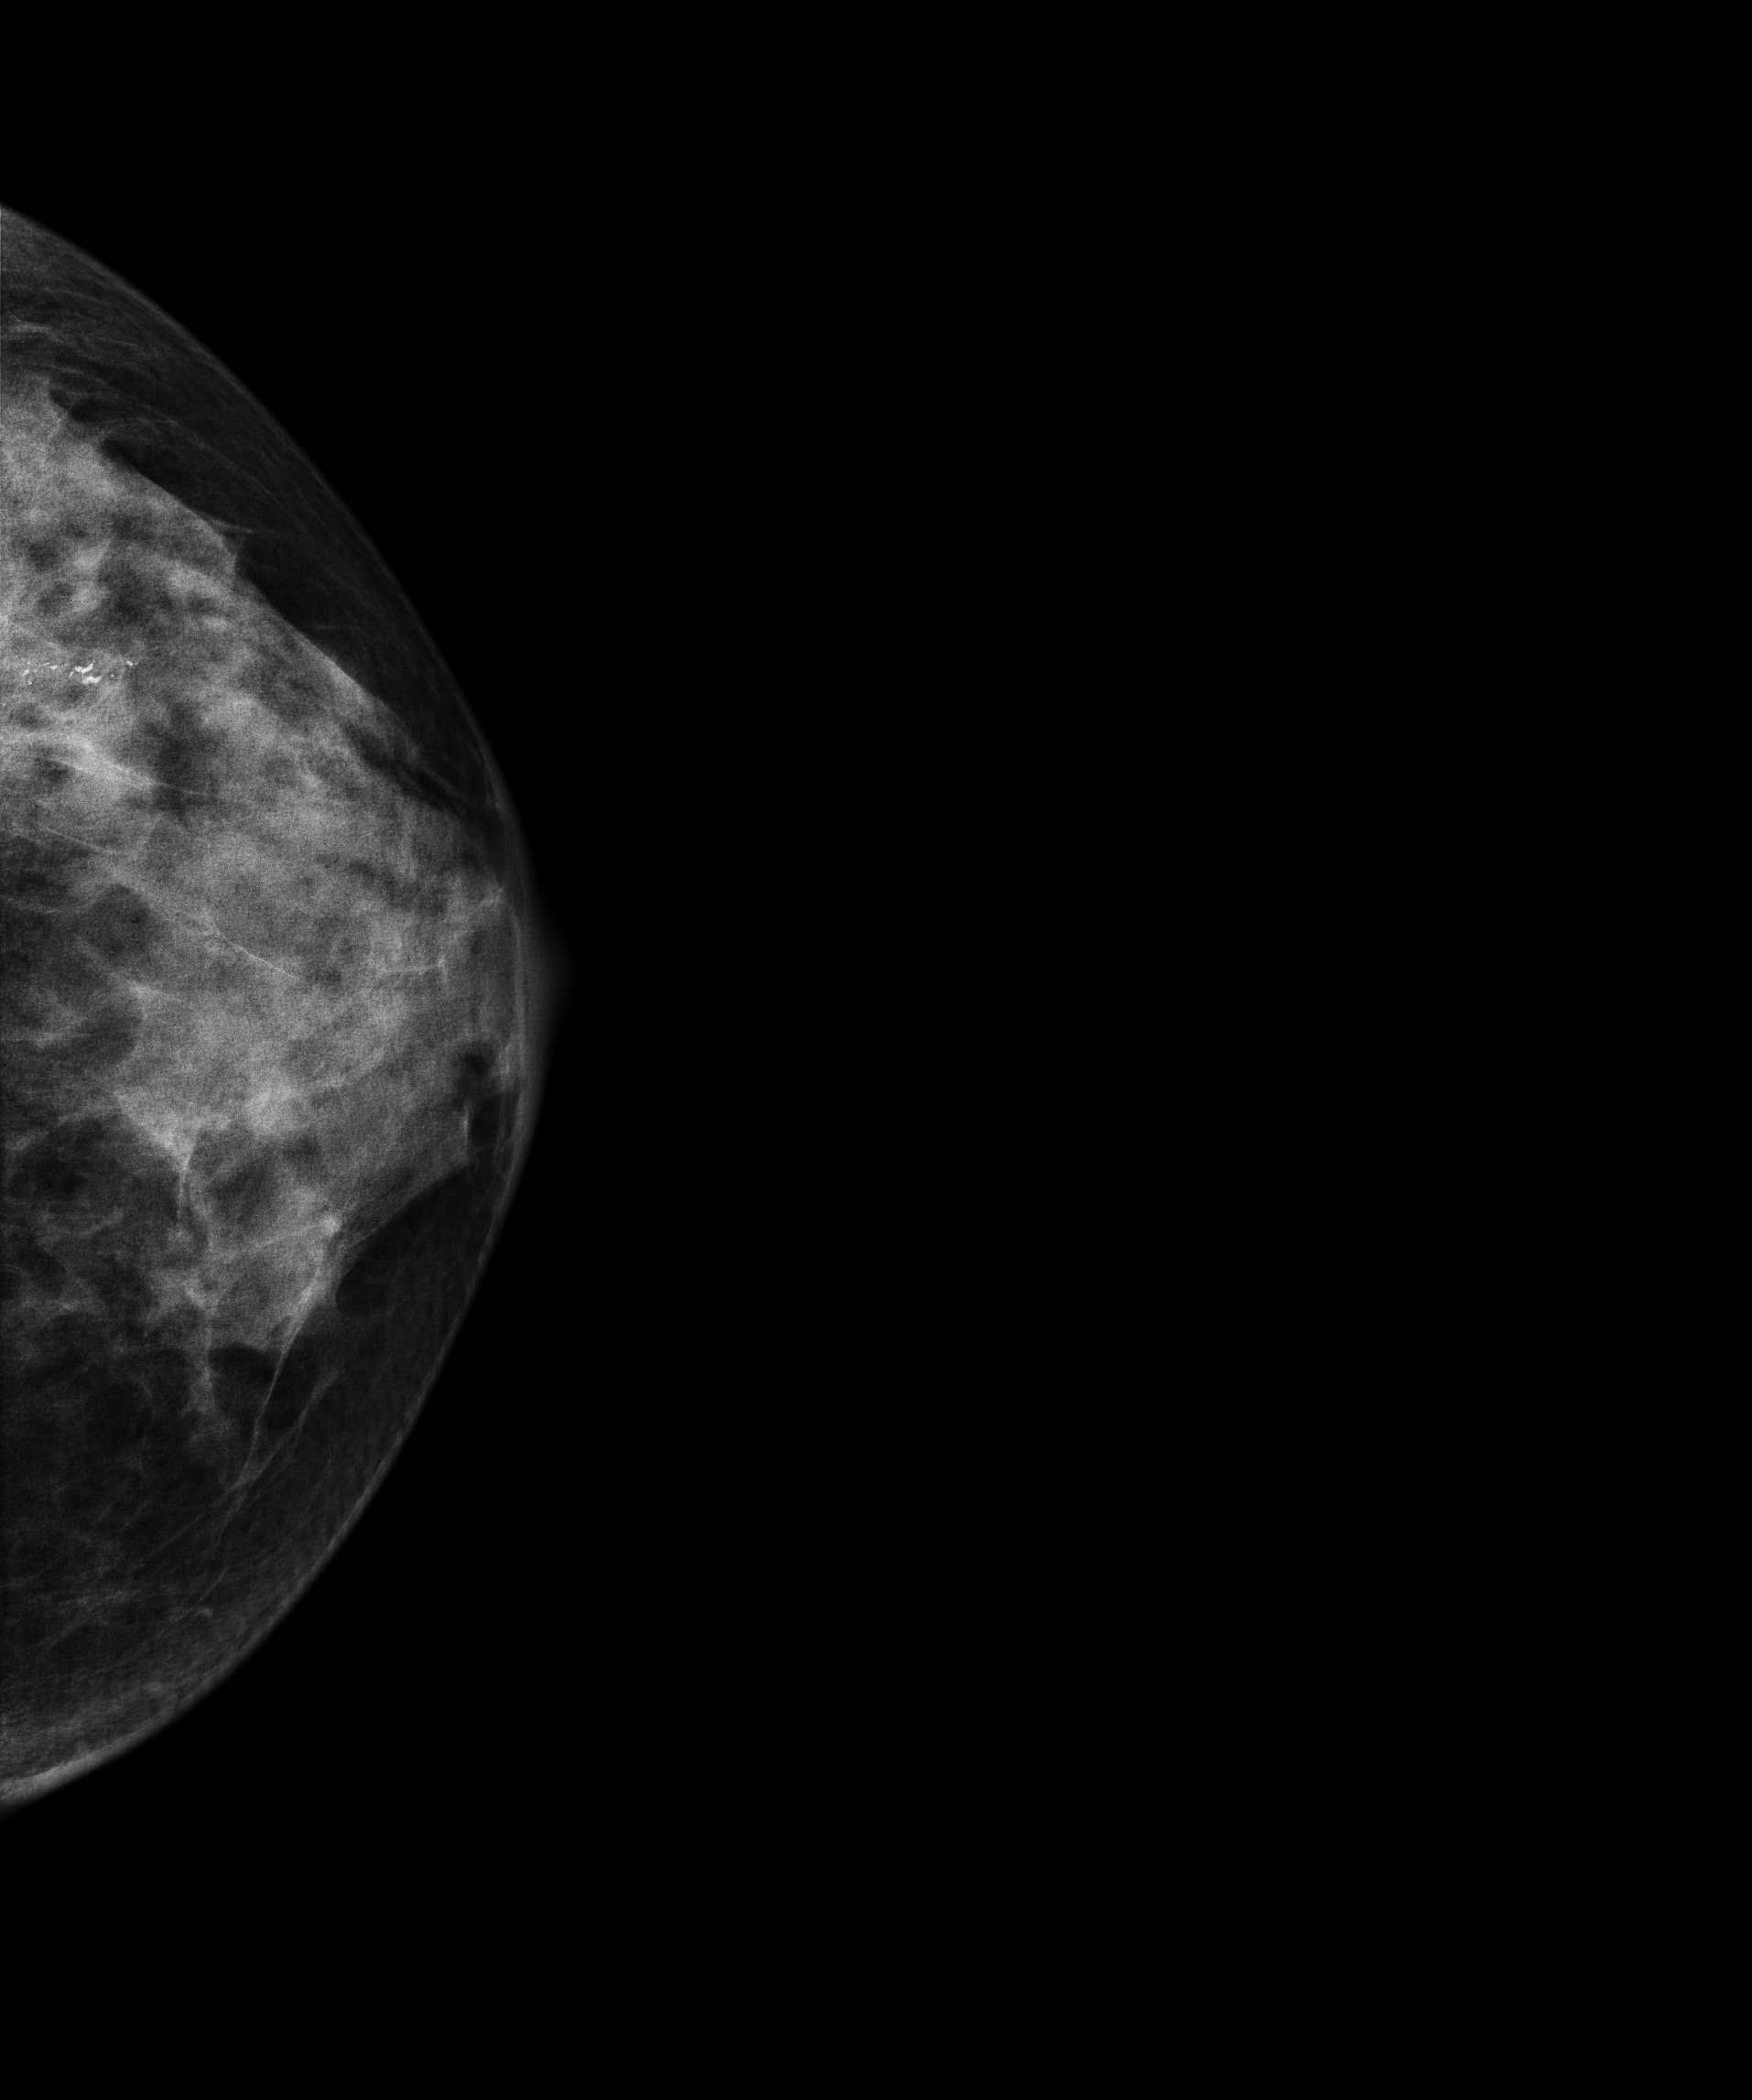
CC mammogram of the left breast. Patient age 53.
This breast has calcifications, pathology-confirmed malignant.